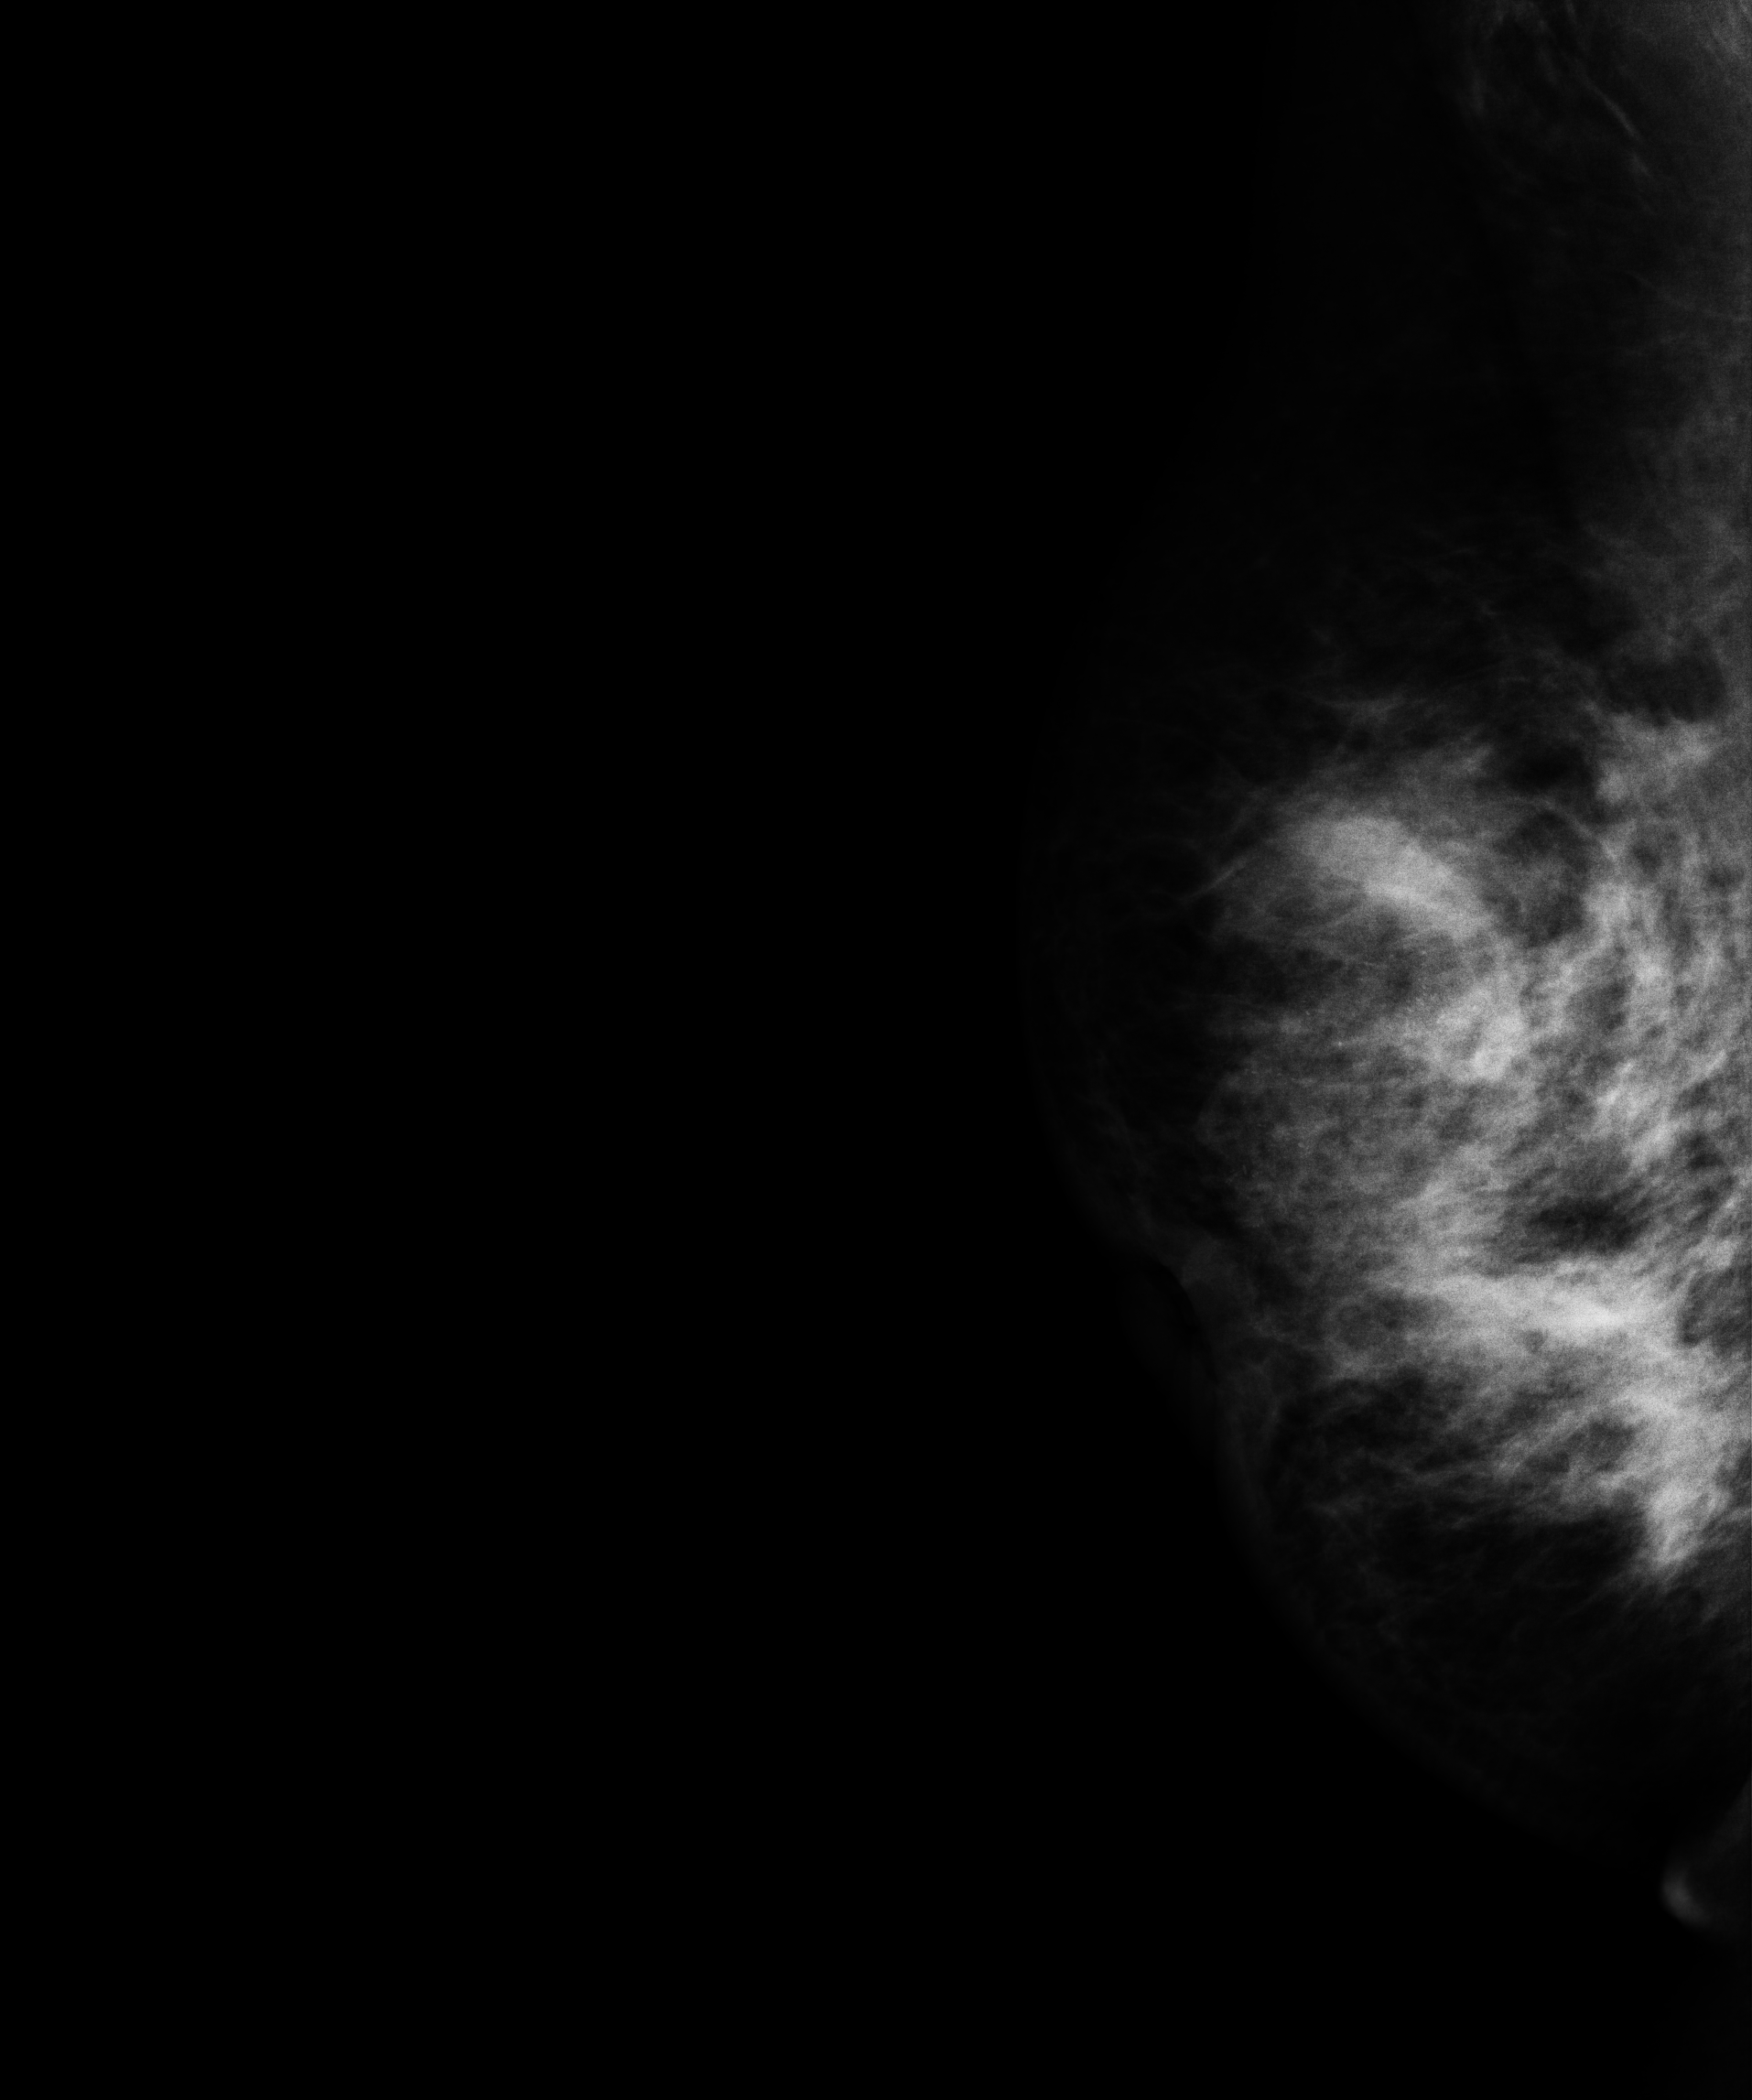
Digital mammography. Right breast, MLO projection. Patient age 39.
This breast has calcifications, histologically confirmed malignant.